Right-breast mammogram, CC. Patient age 69.
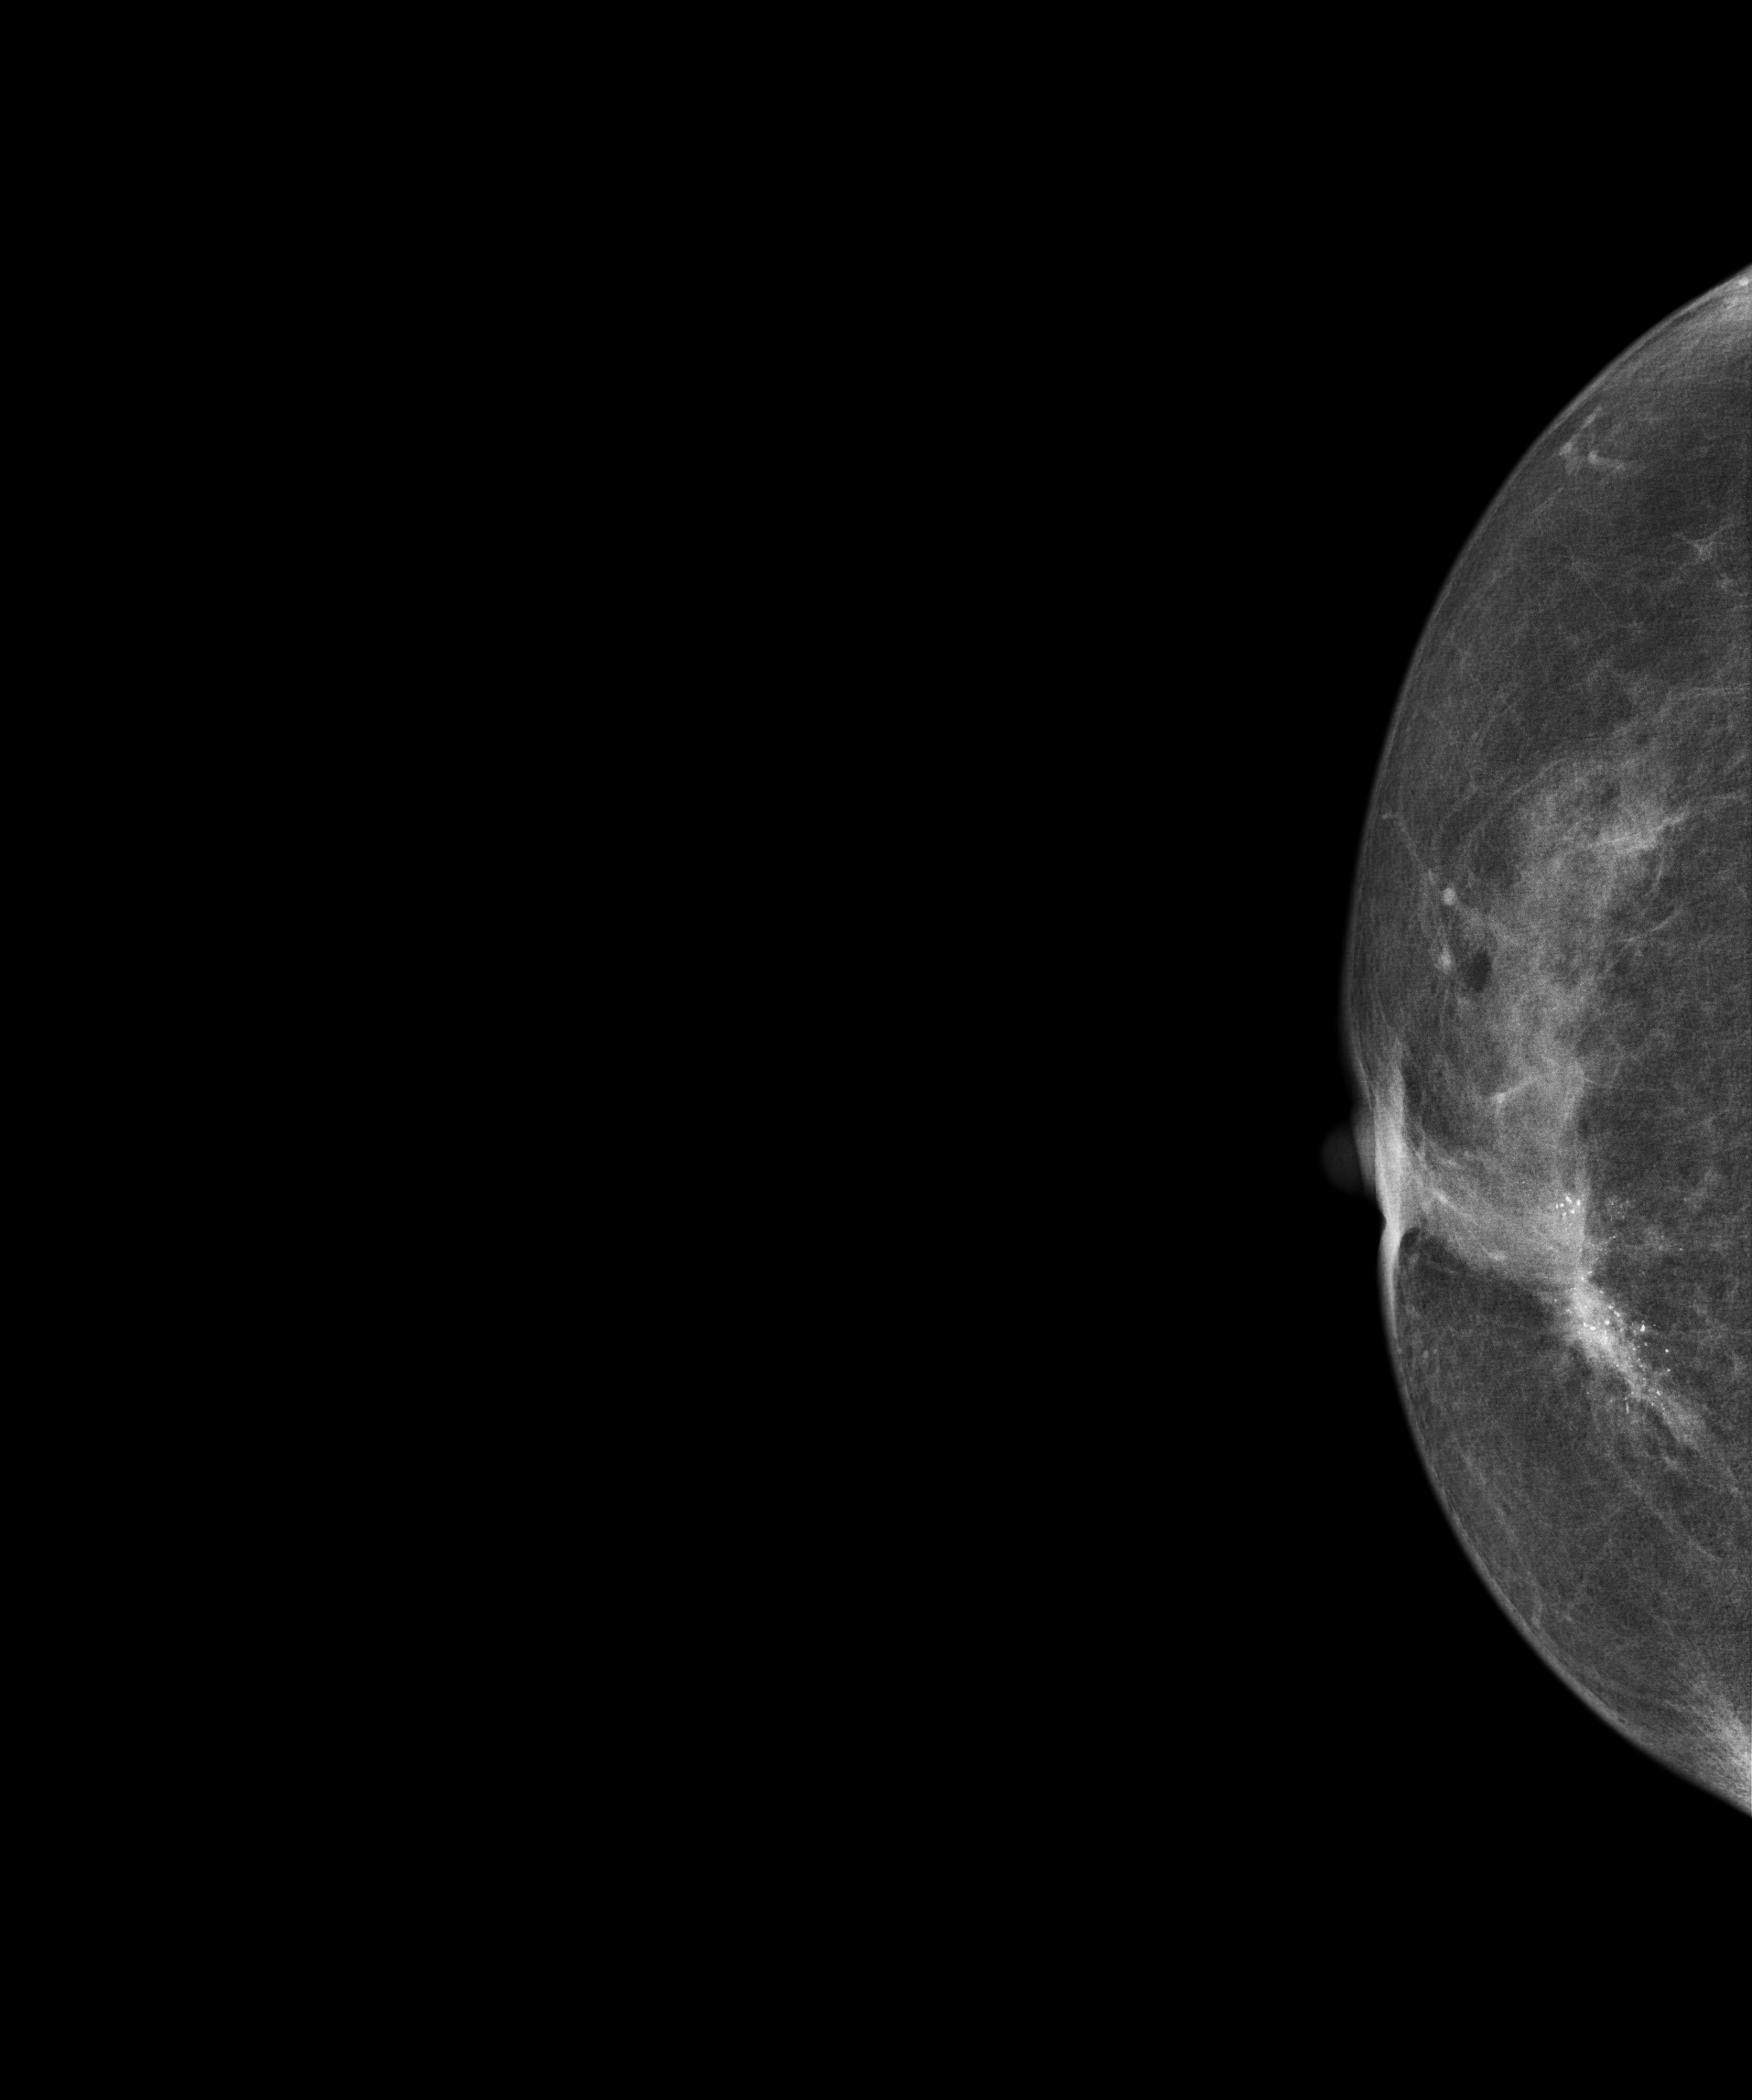
This breast has calcifications, biopsy-proven malignant. Molecular subtype: luminal B.